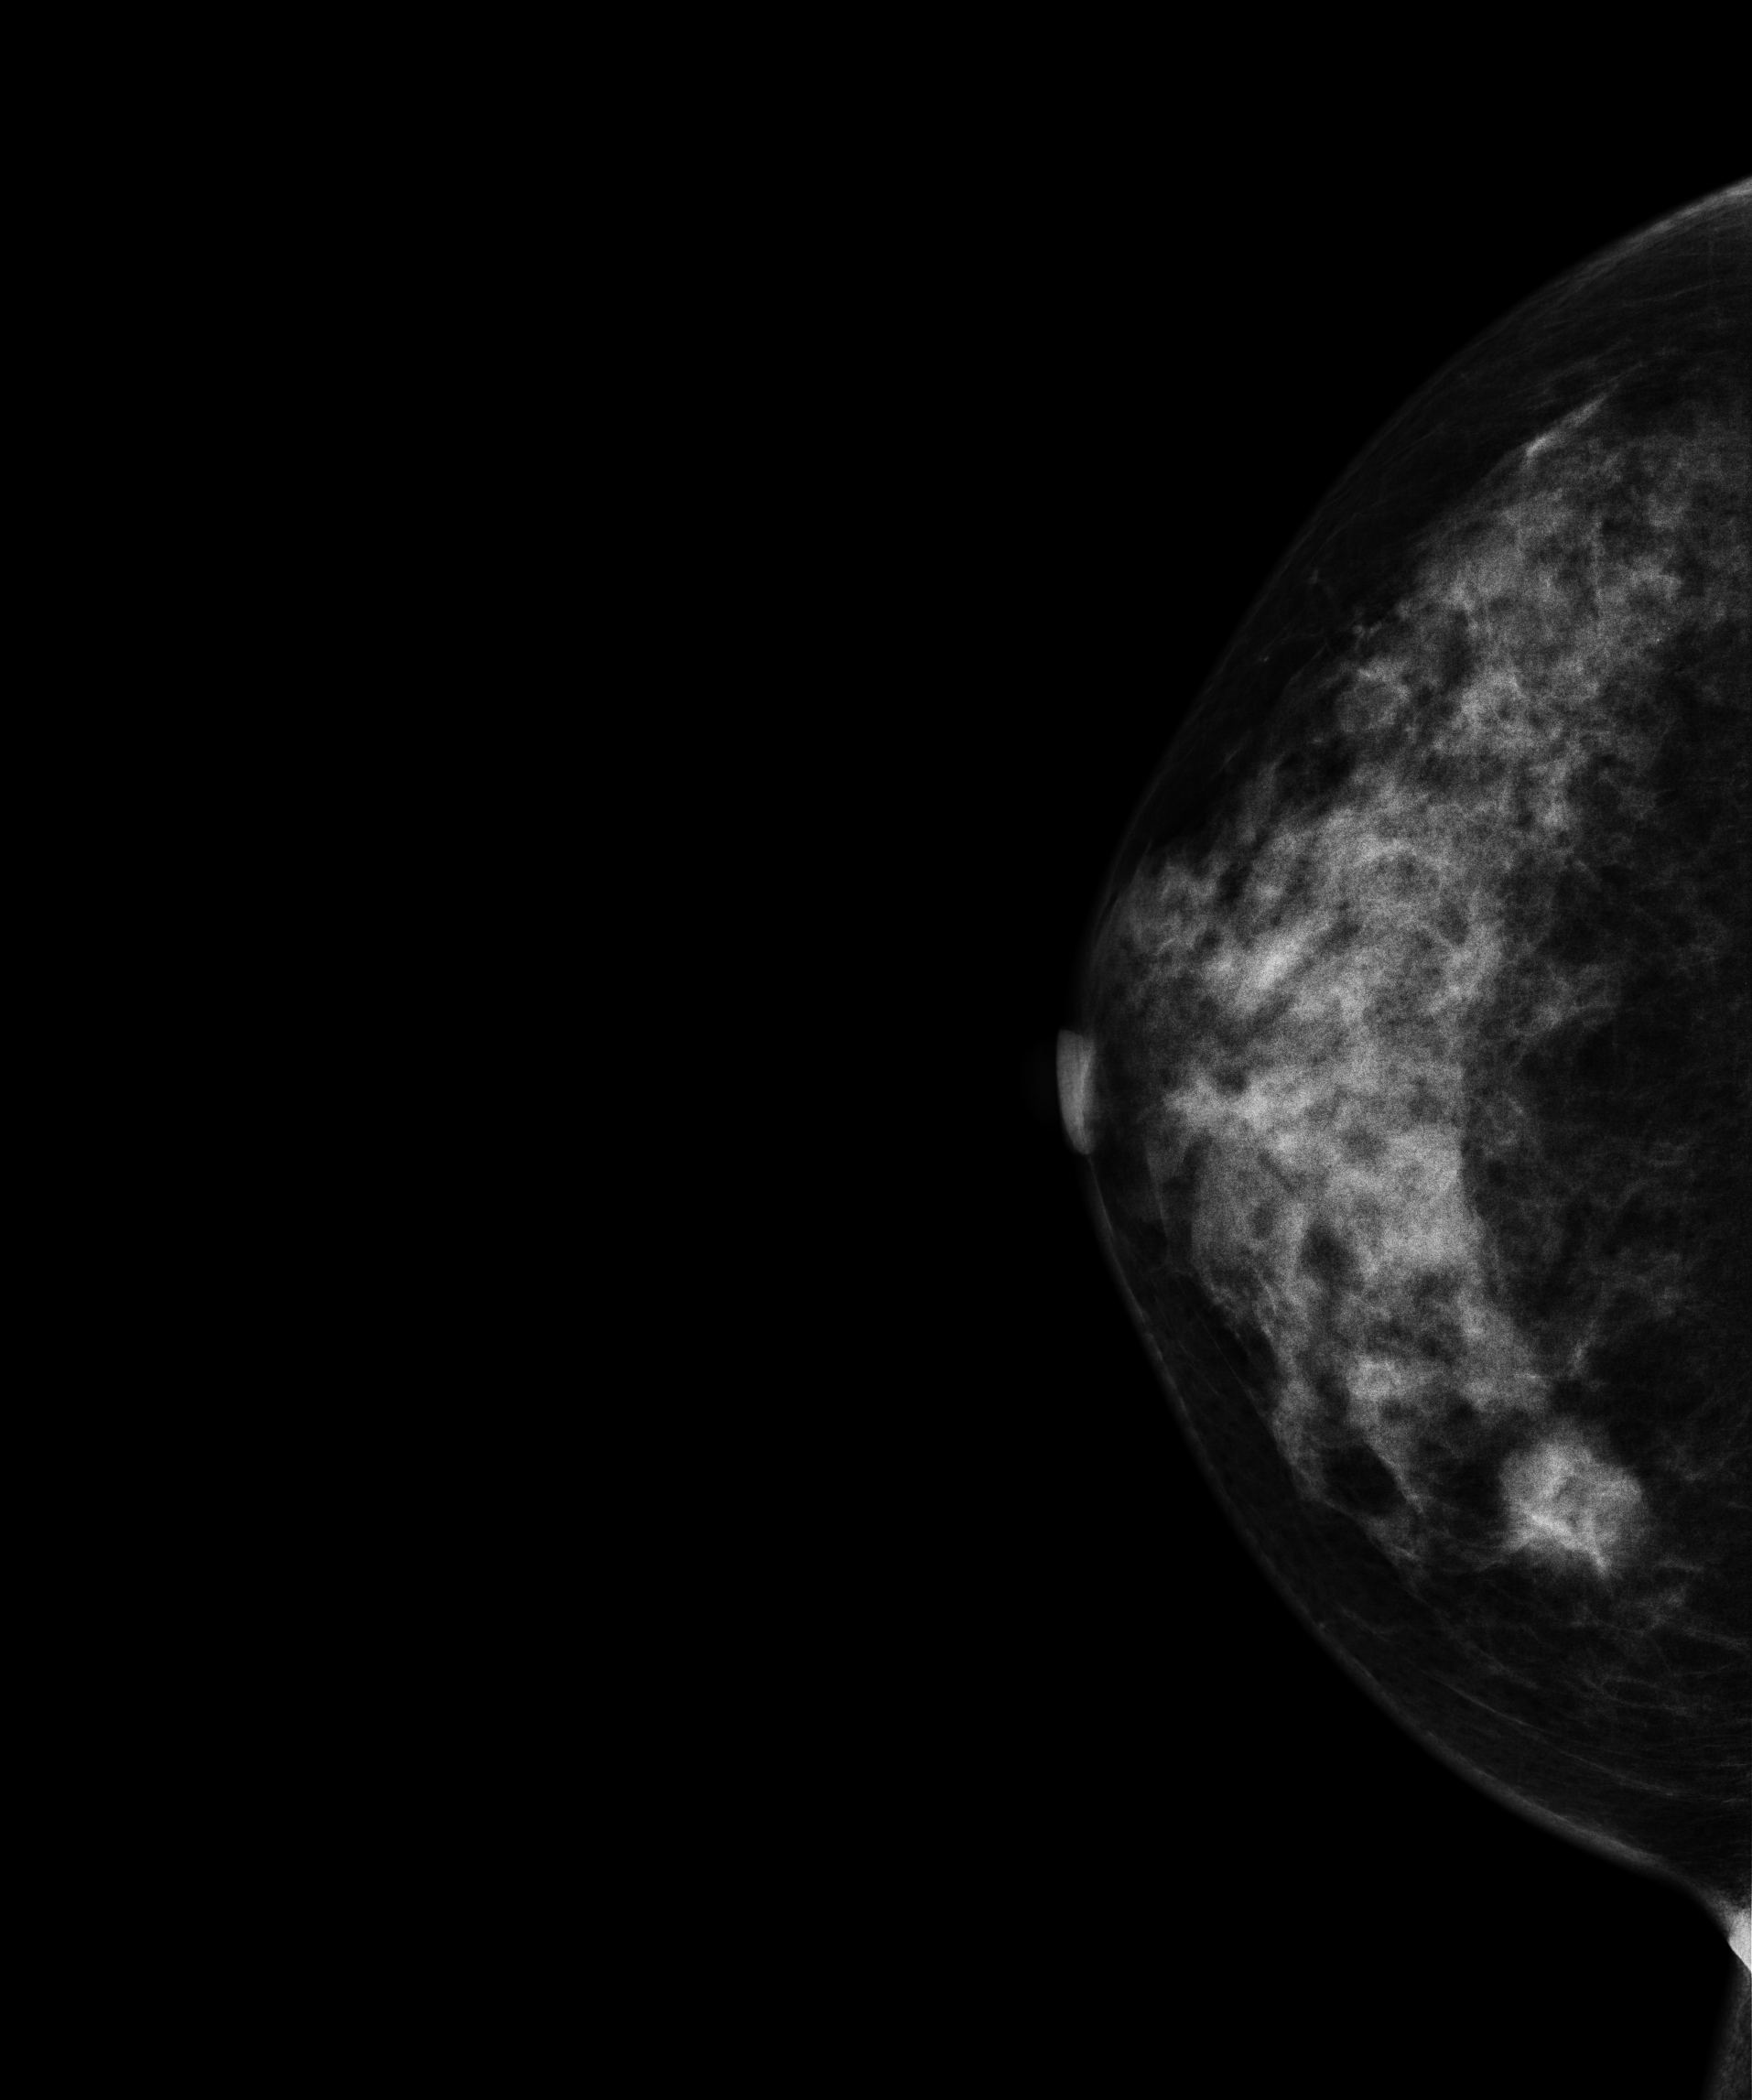
Mammogram, right breast, CC view. 53-year-old patient.
This breast has a mass, histologically confirmed malignant. Molecular subtype: luminal A.